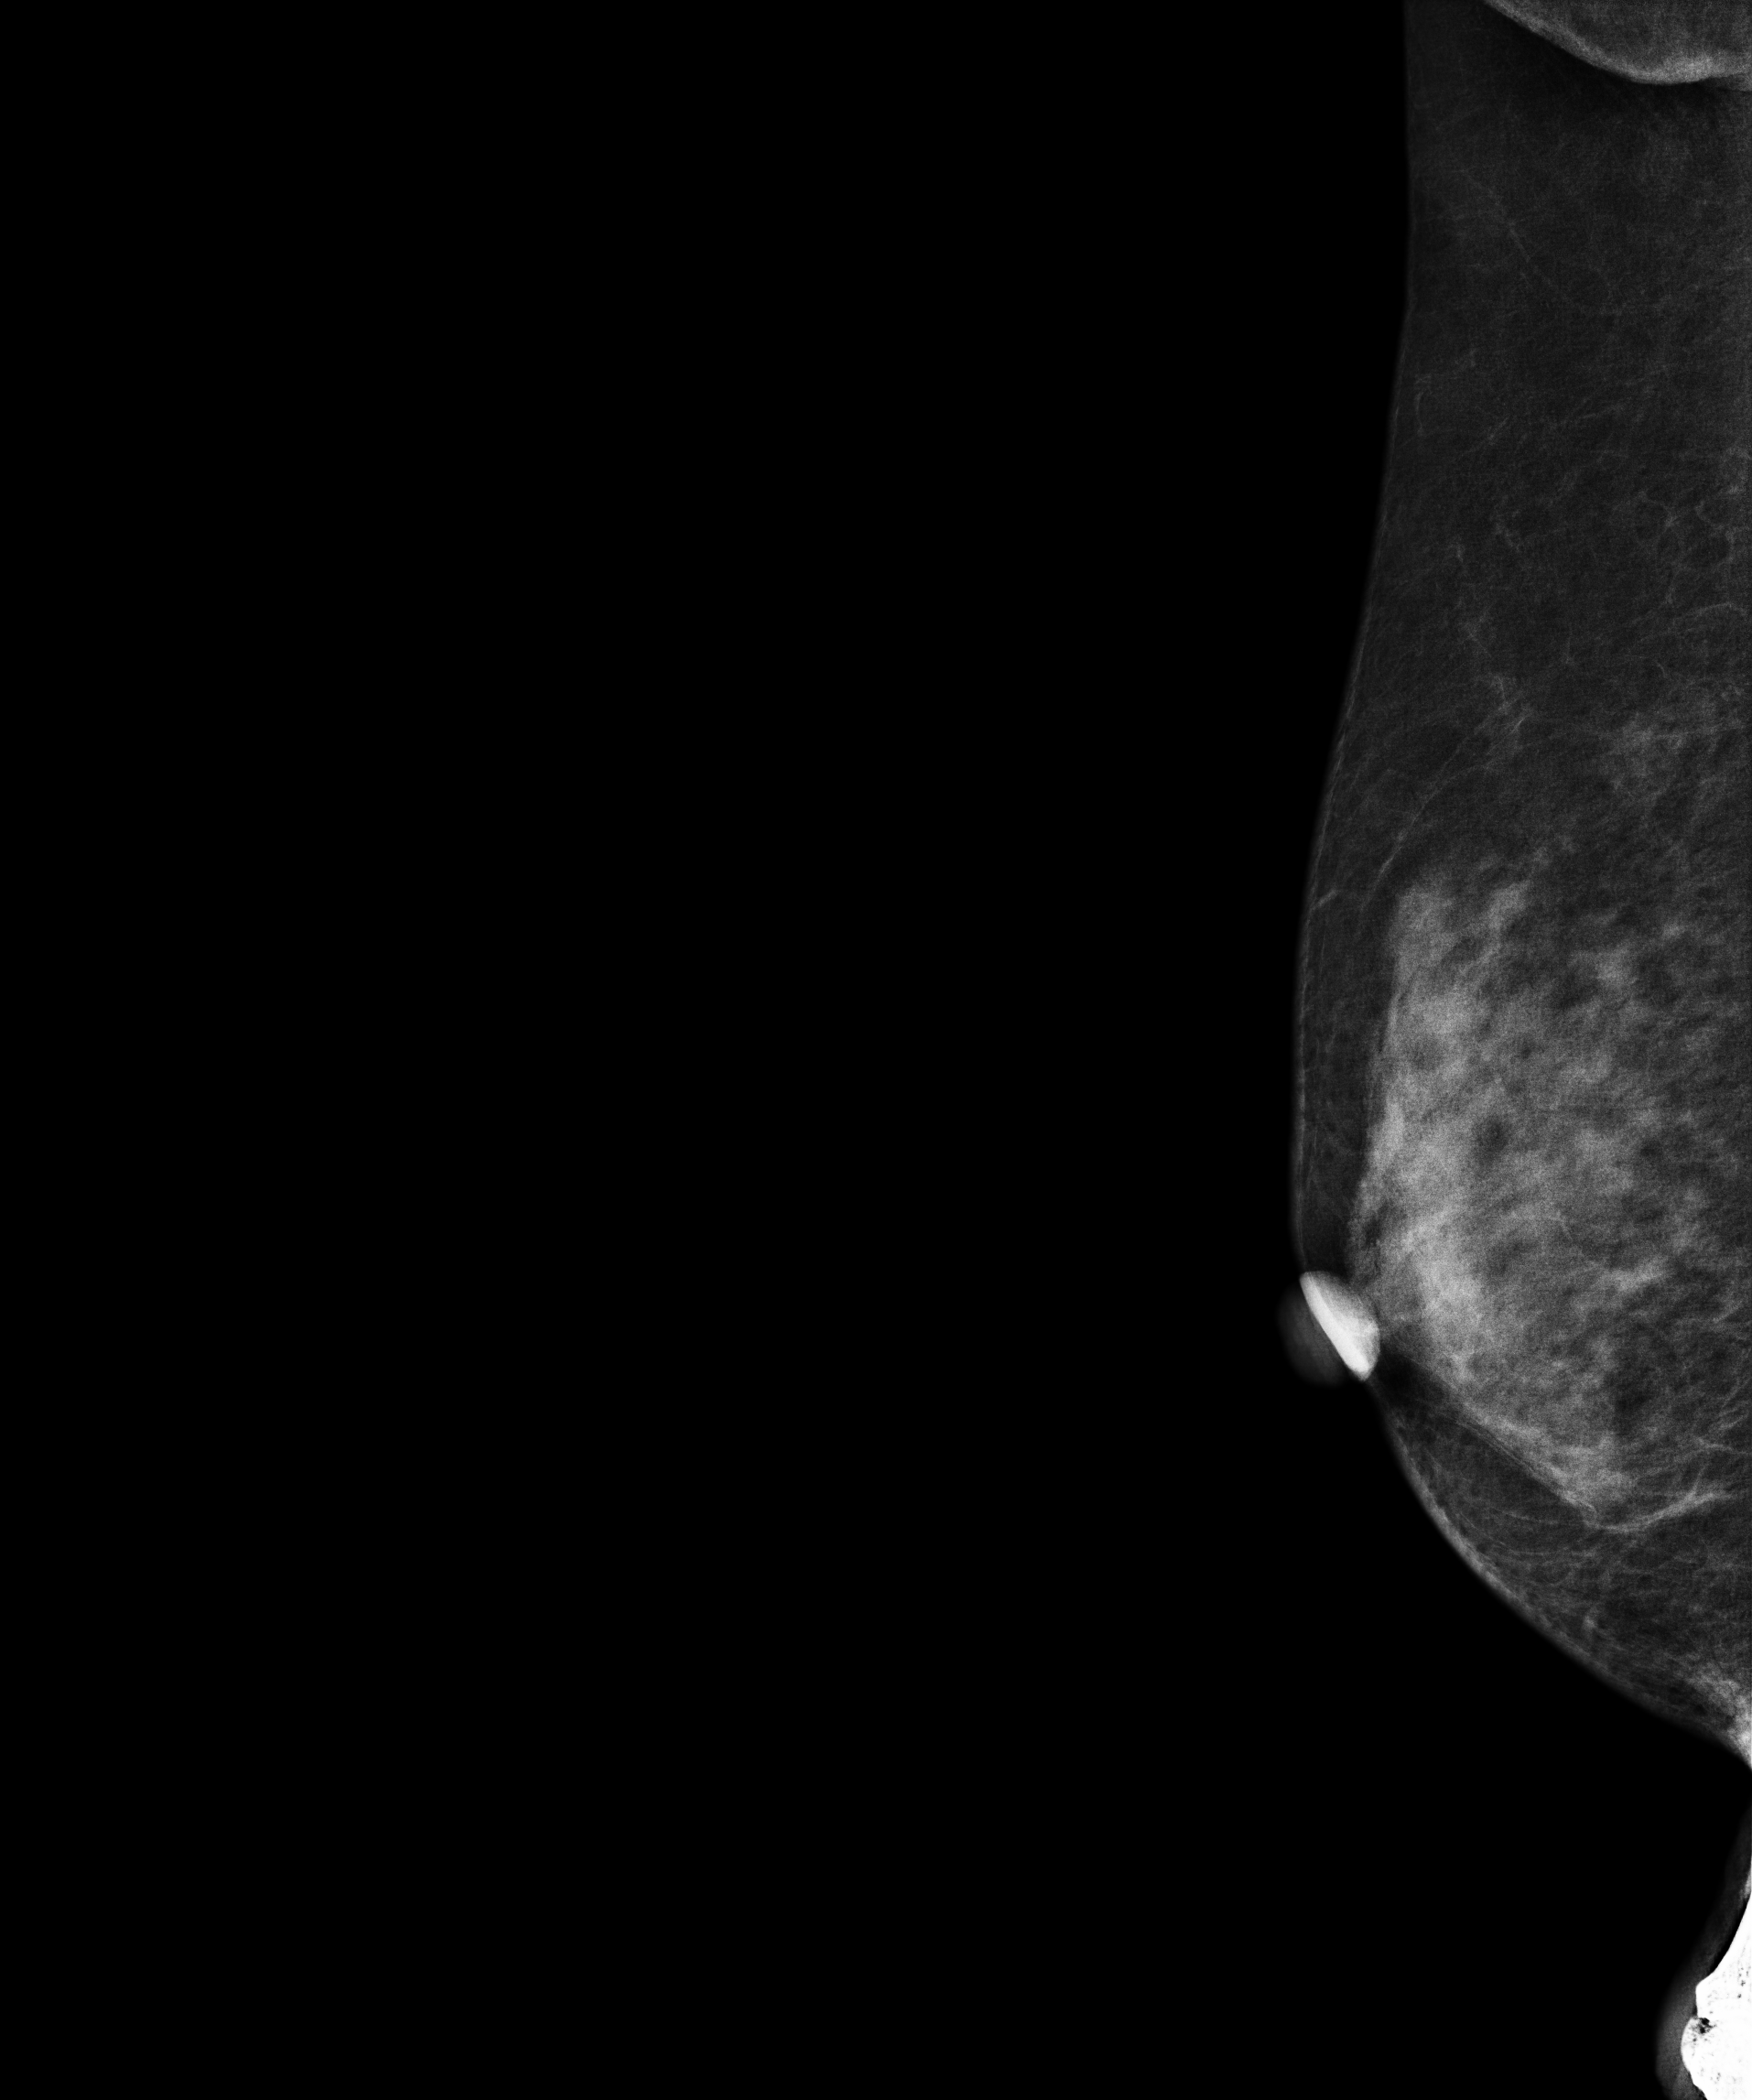
Mammogram, right breast, MLO view. Patient age 70.
Contralateral breast — no documented abnormality on this side.